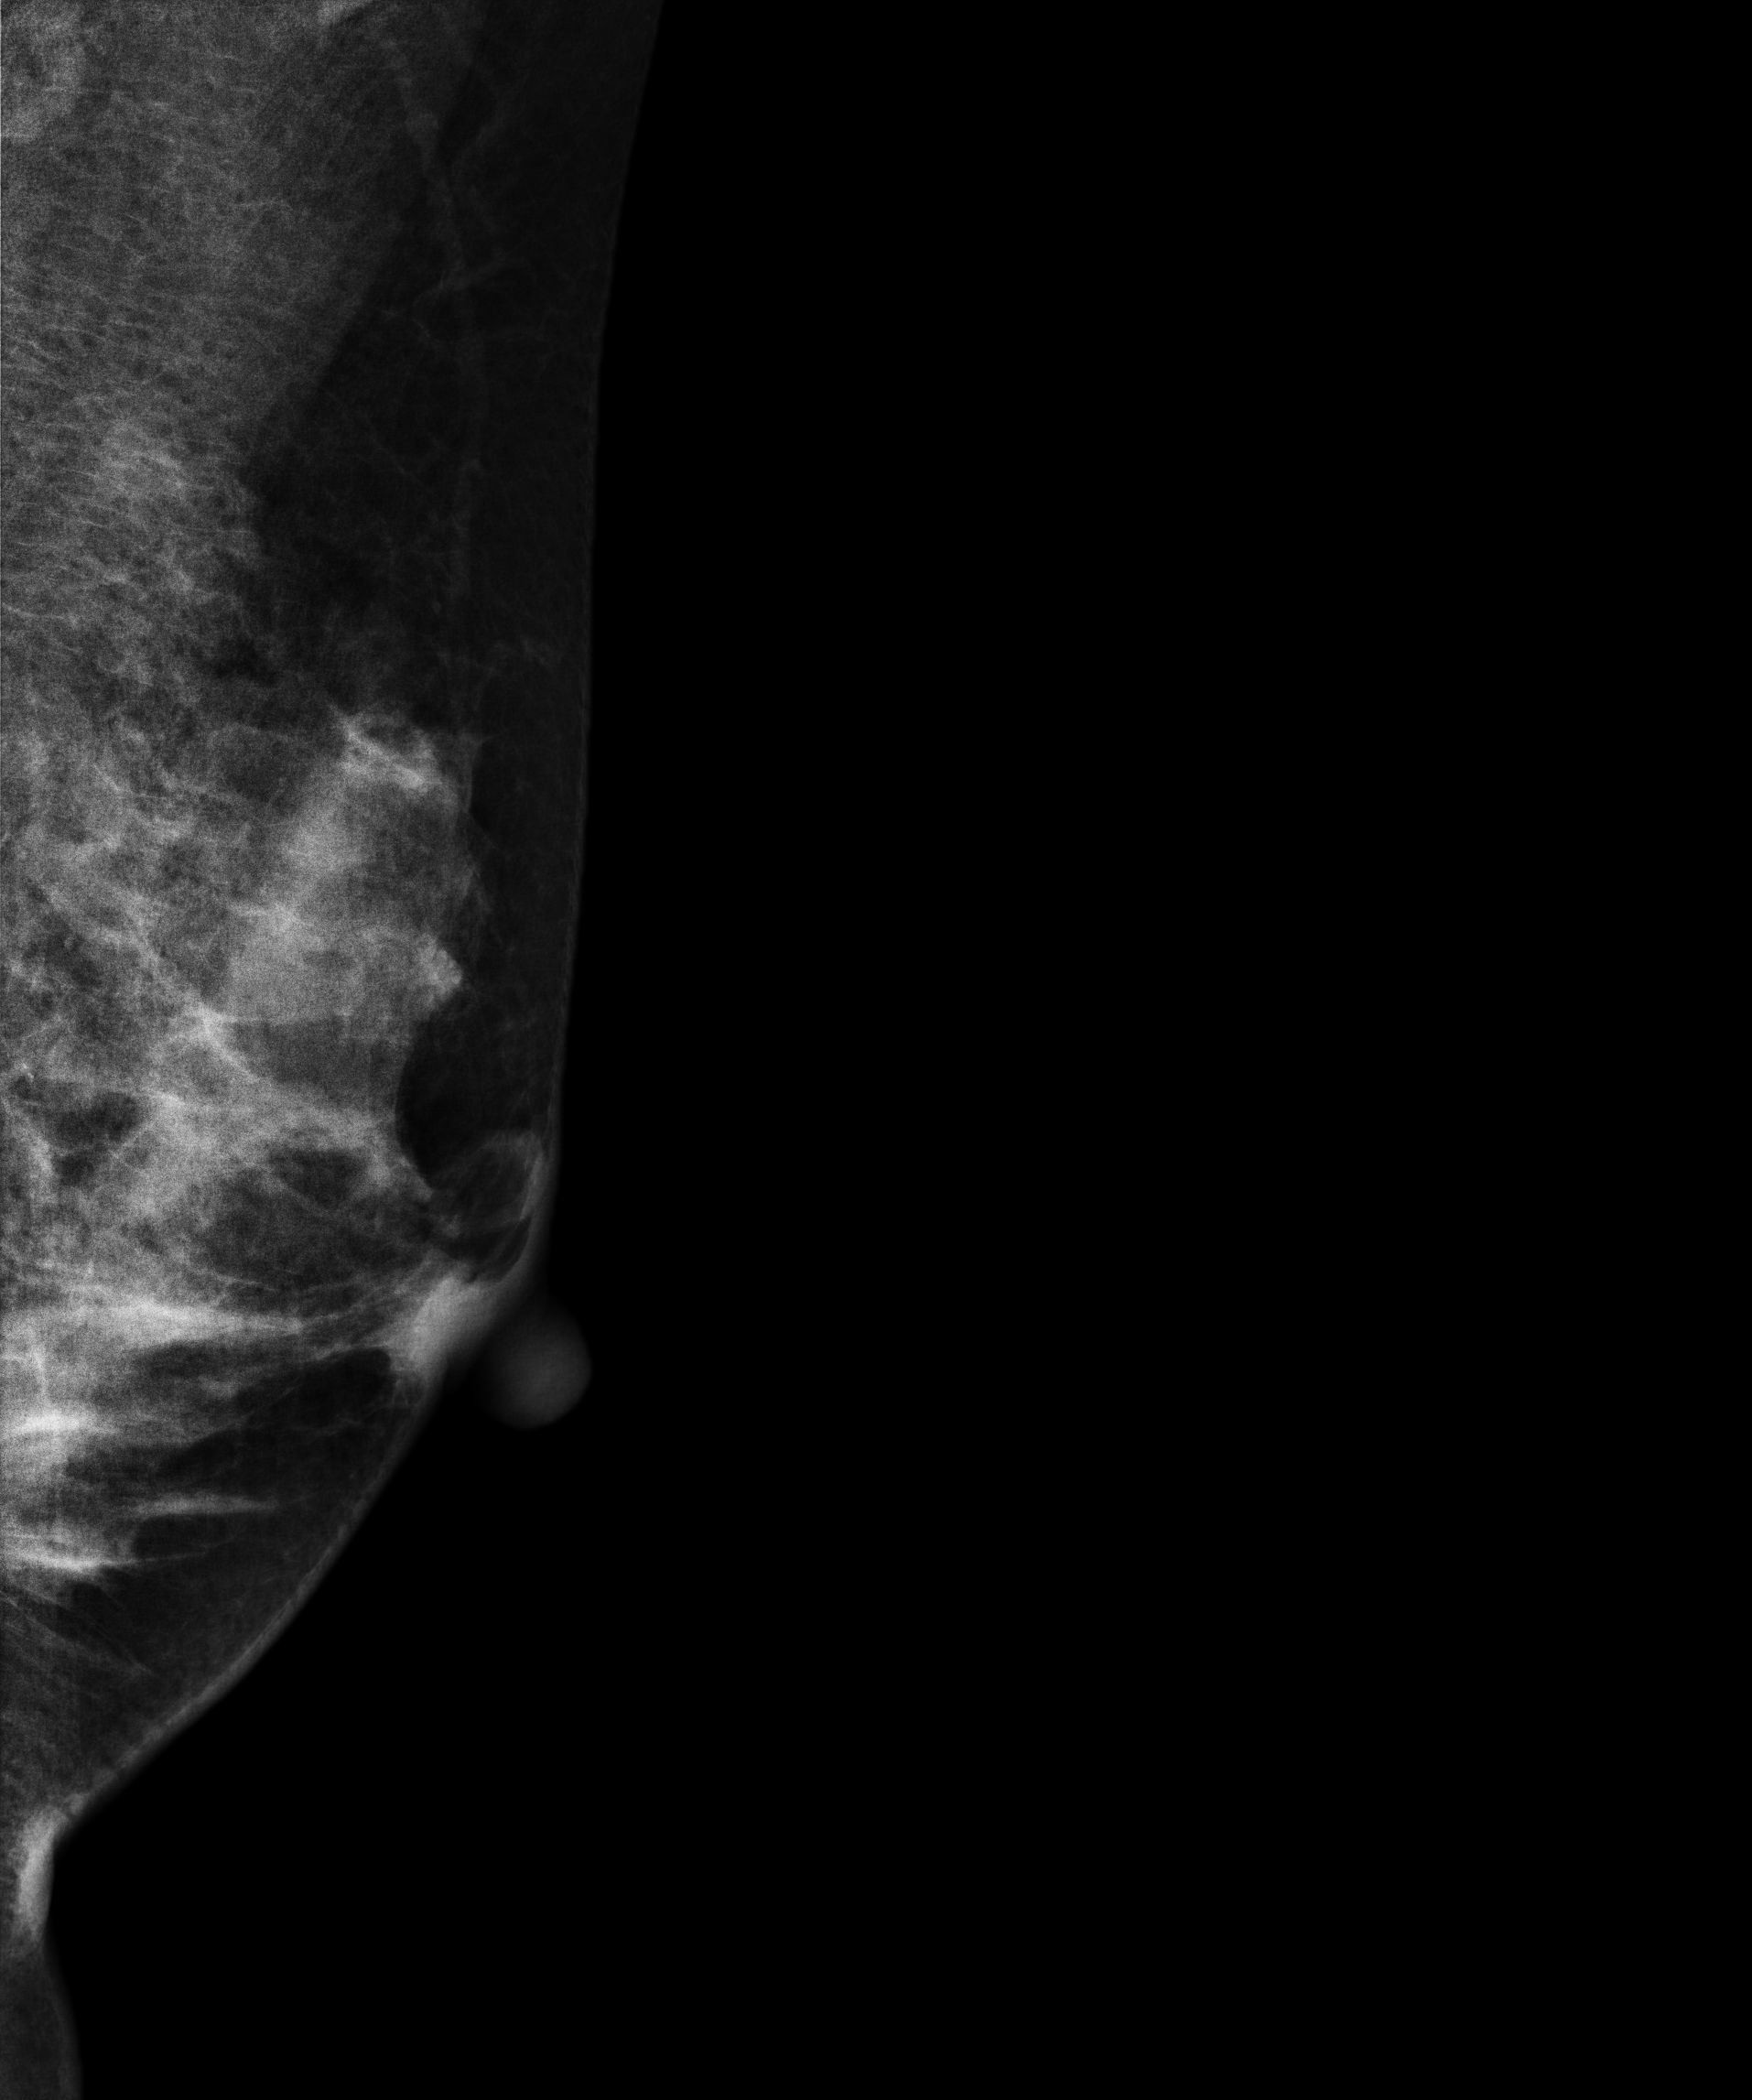
Left-breast mammogram, medio-lateral oblique. 35 y/o patient.
Contralateral breast — no documented abnormality on this side.